Mammogram, right breast, CC view. 53-year-old patient.
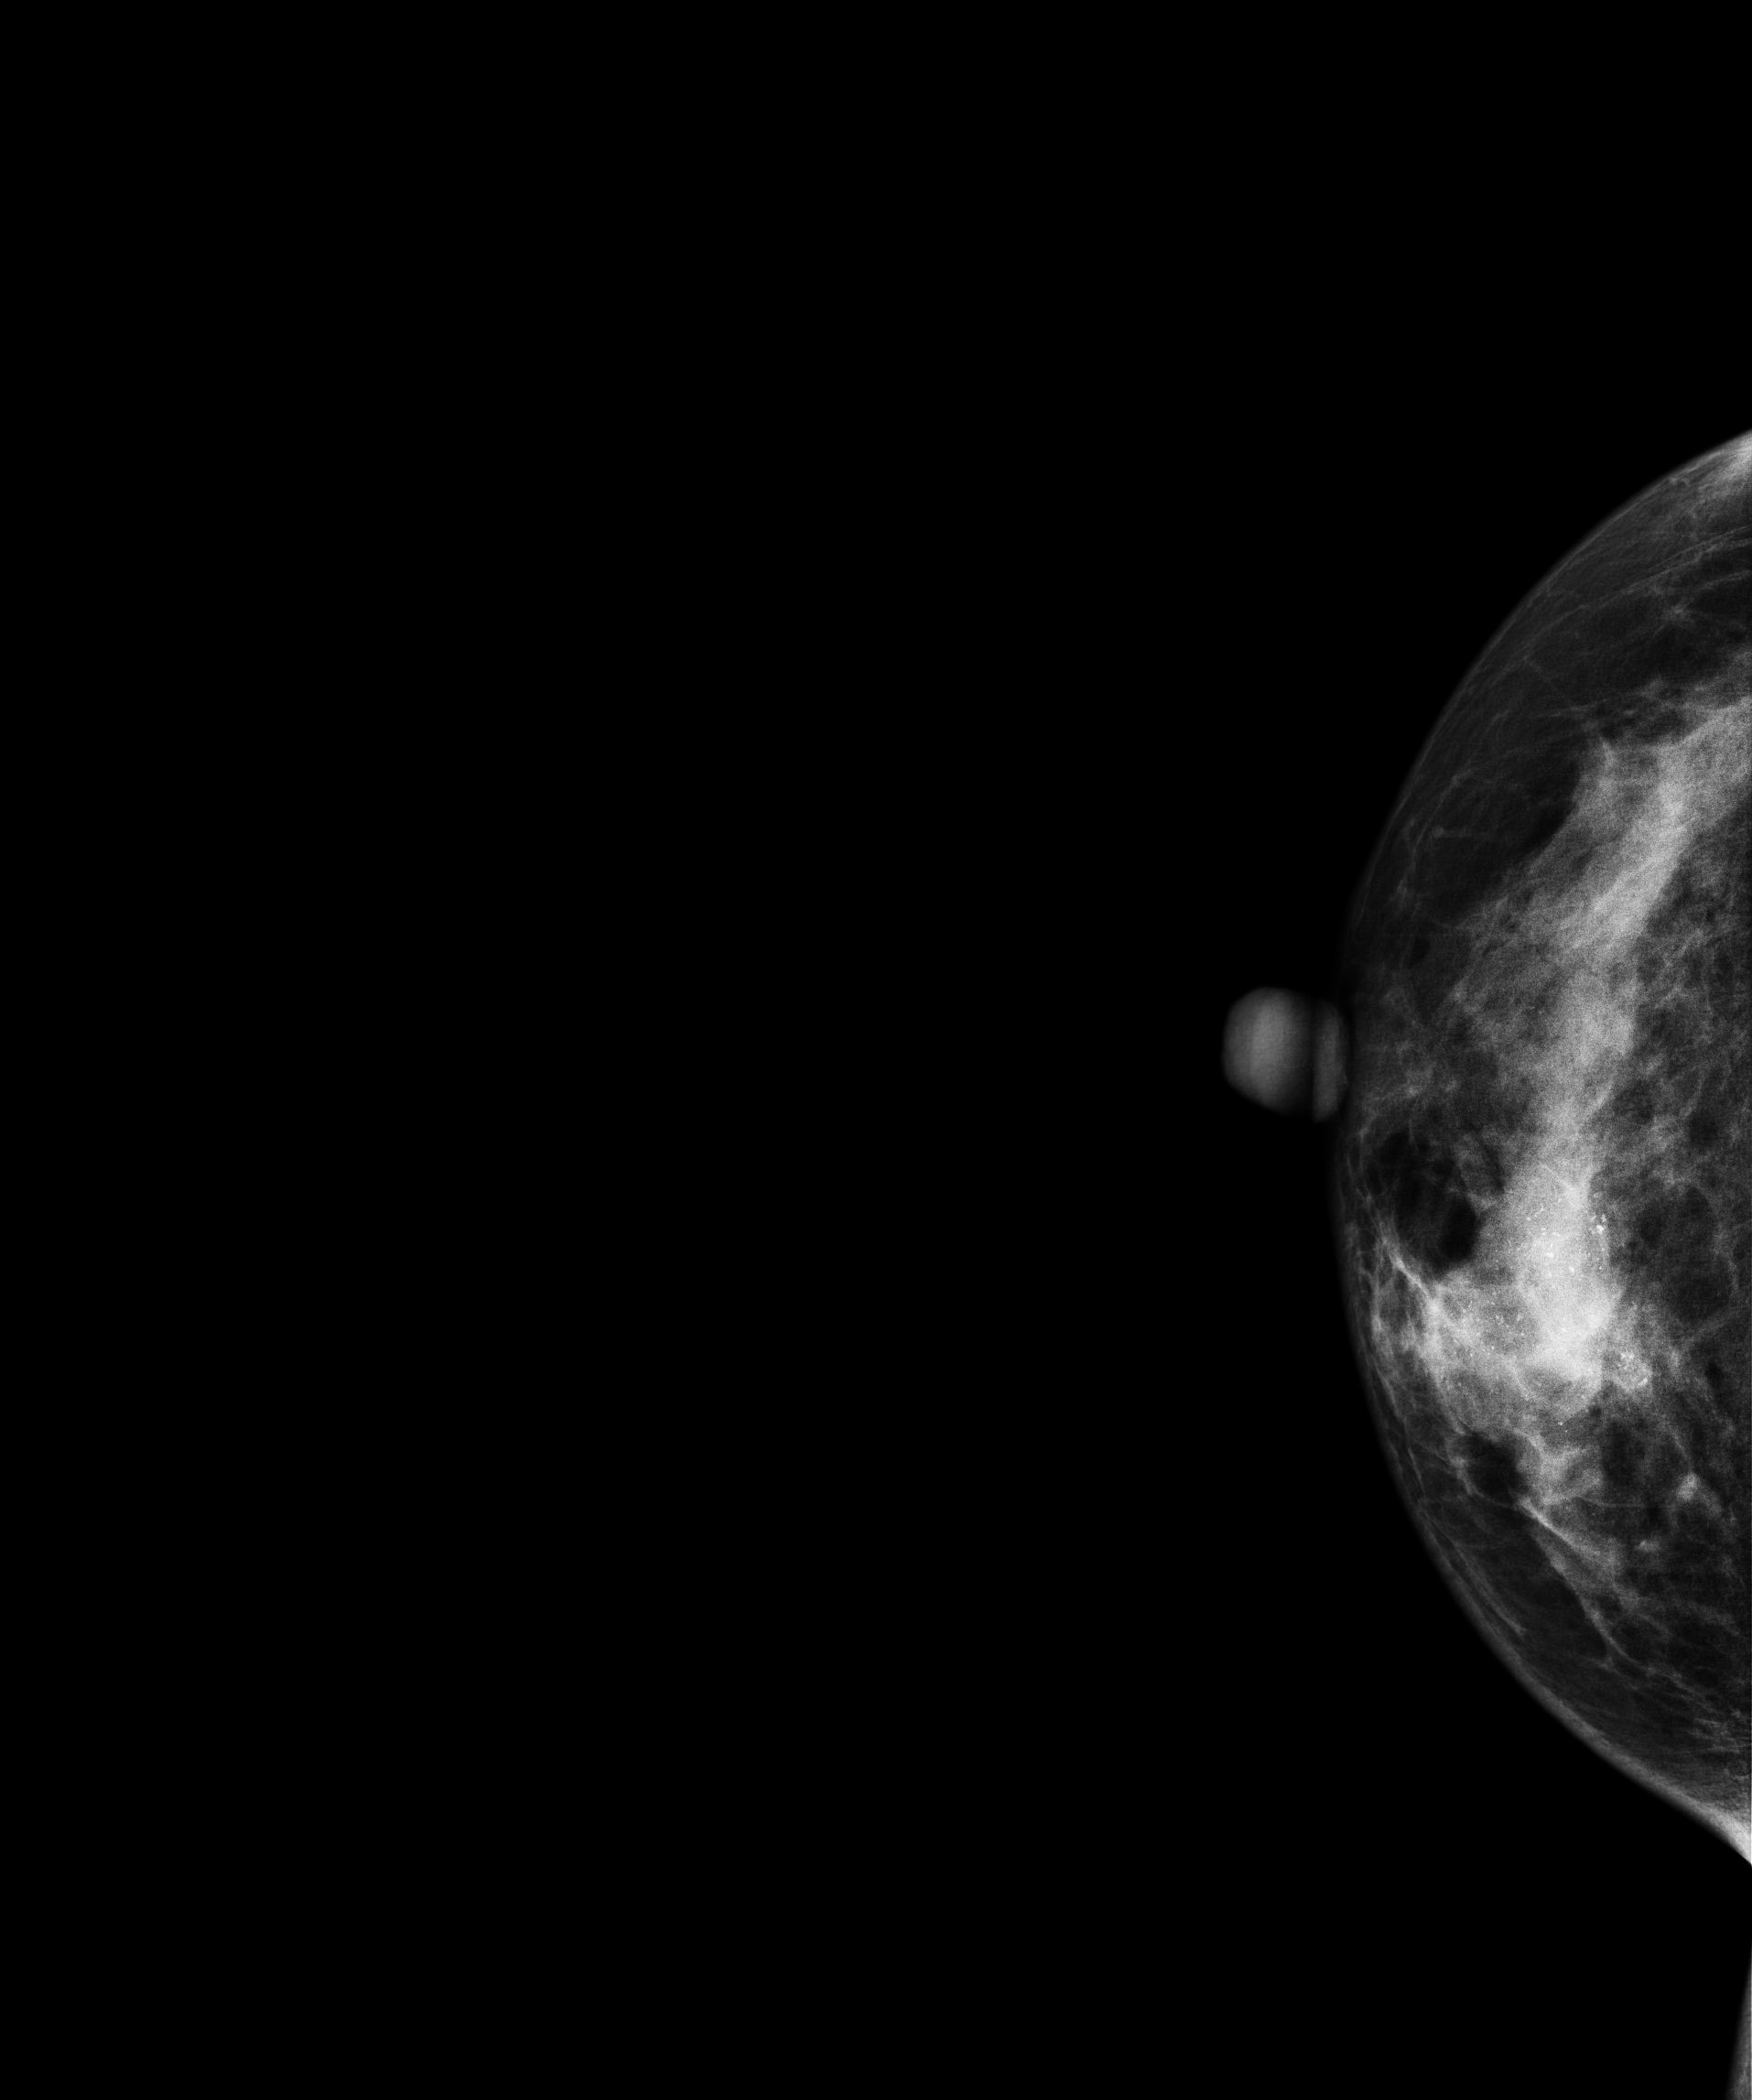
This breast has a mass and calcifications, biopsy-confirmed malignant.